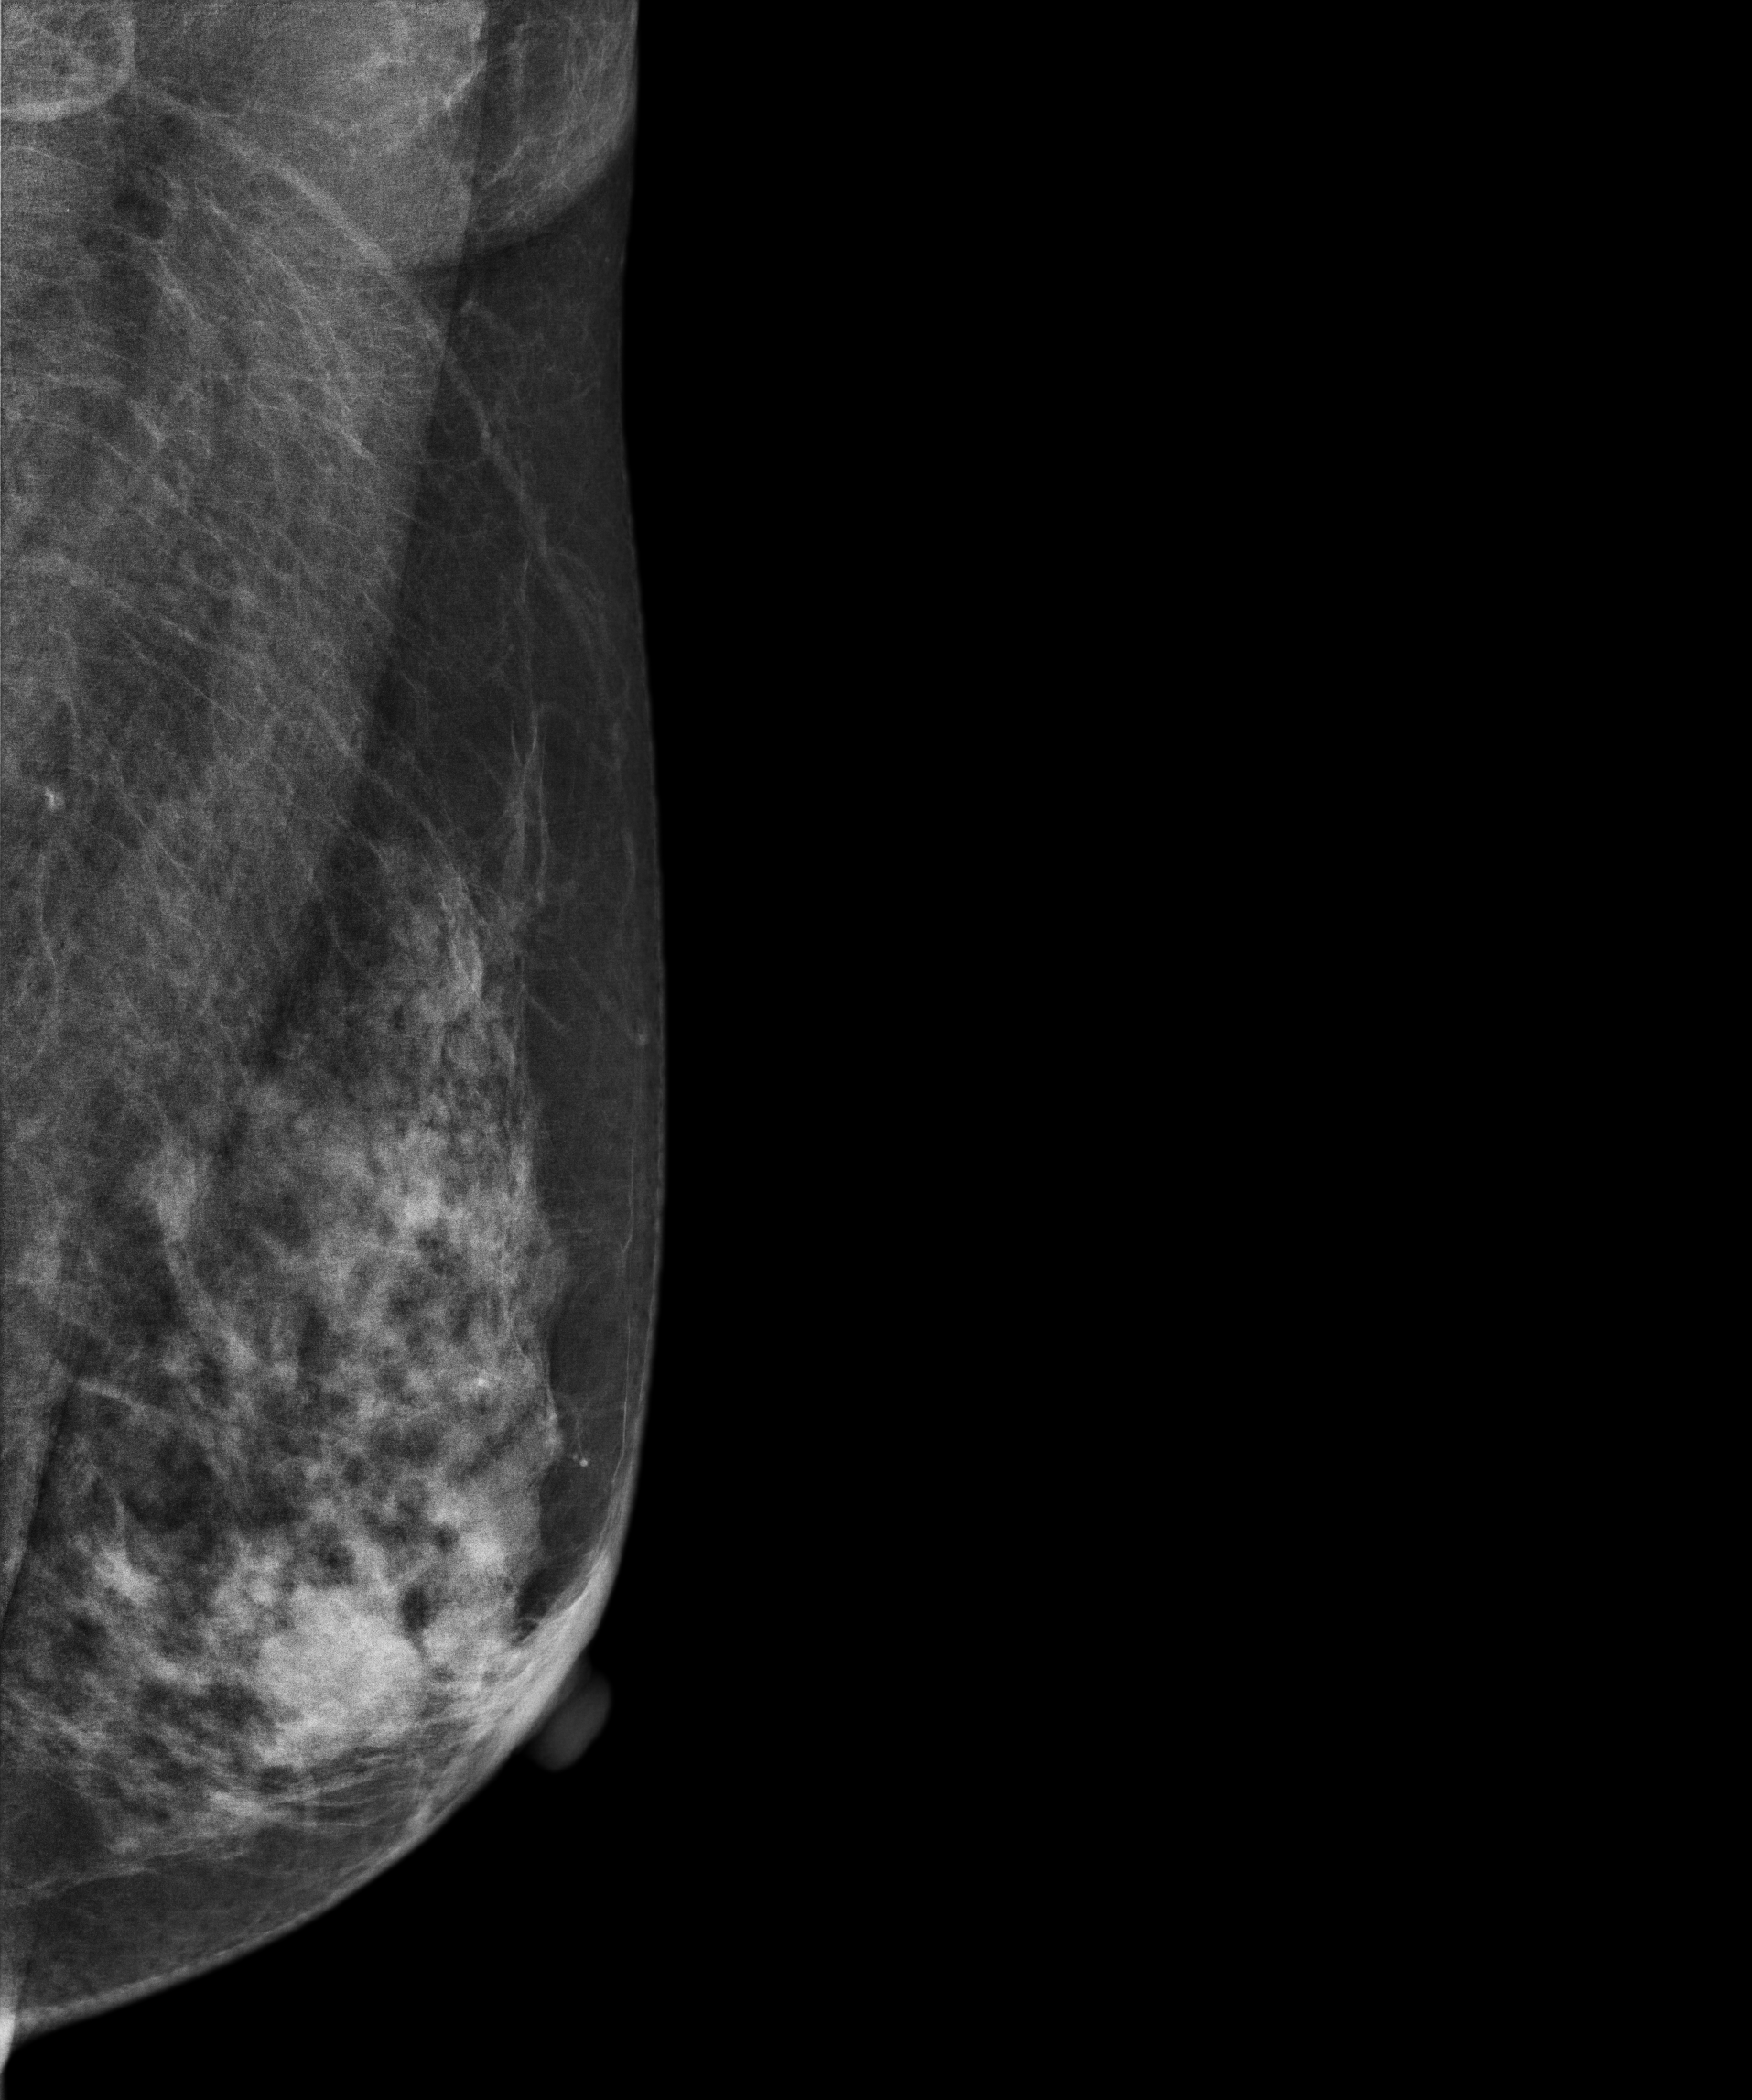
Left-breast mammogram, medio-lateral oblique. 51 y/o patient.
This breast has a mass, pathology-confirmed malignant.